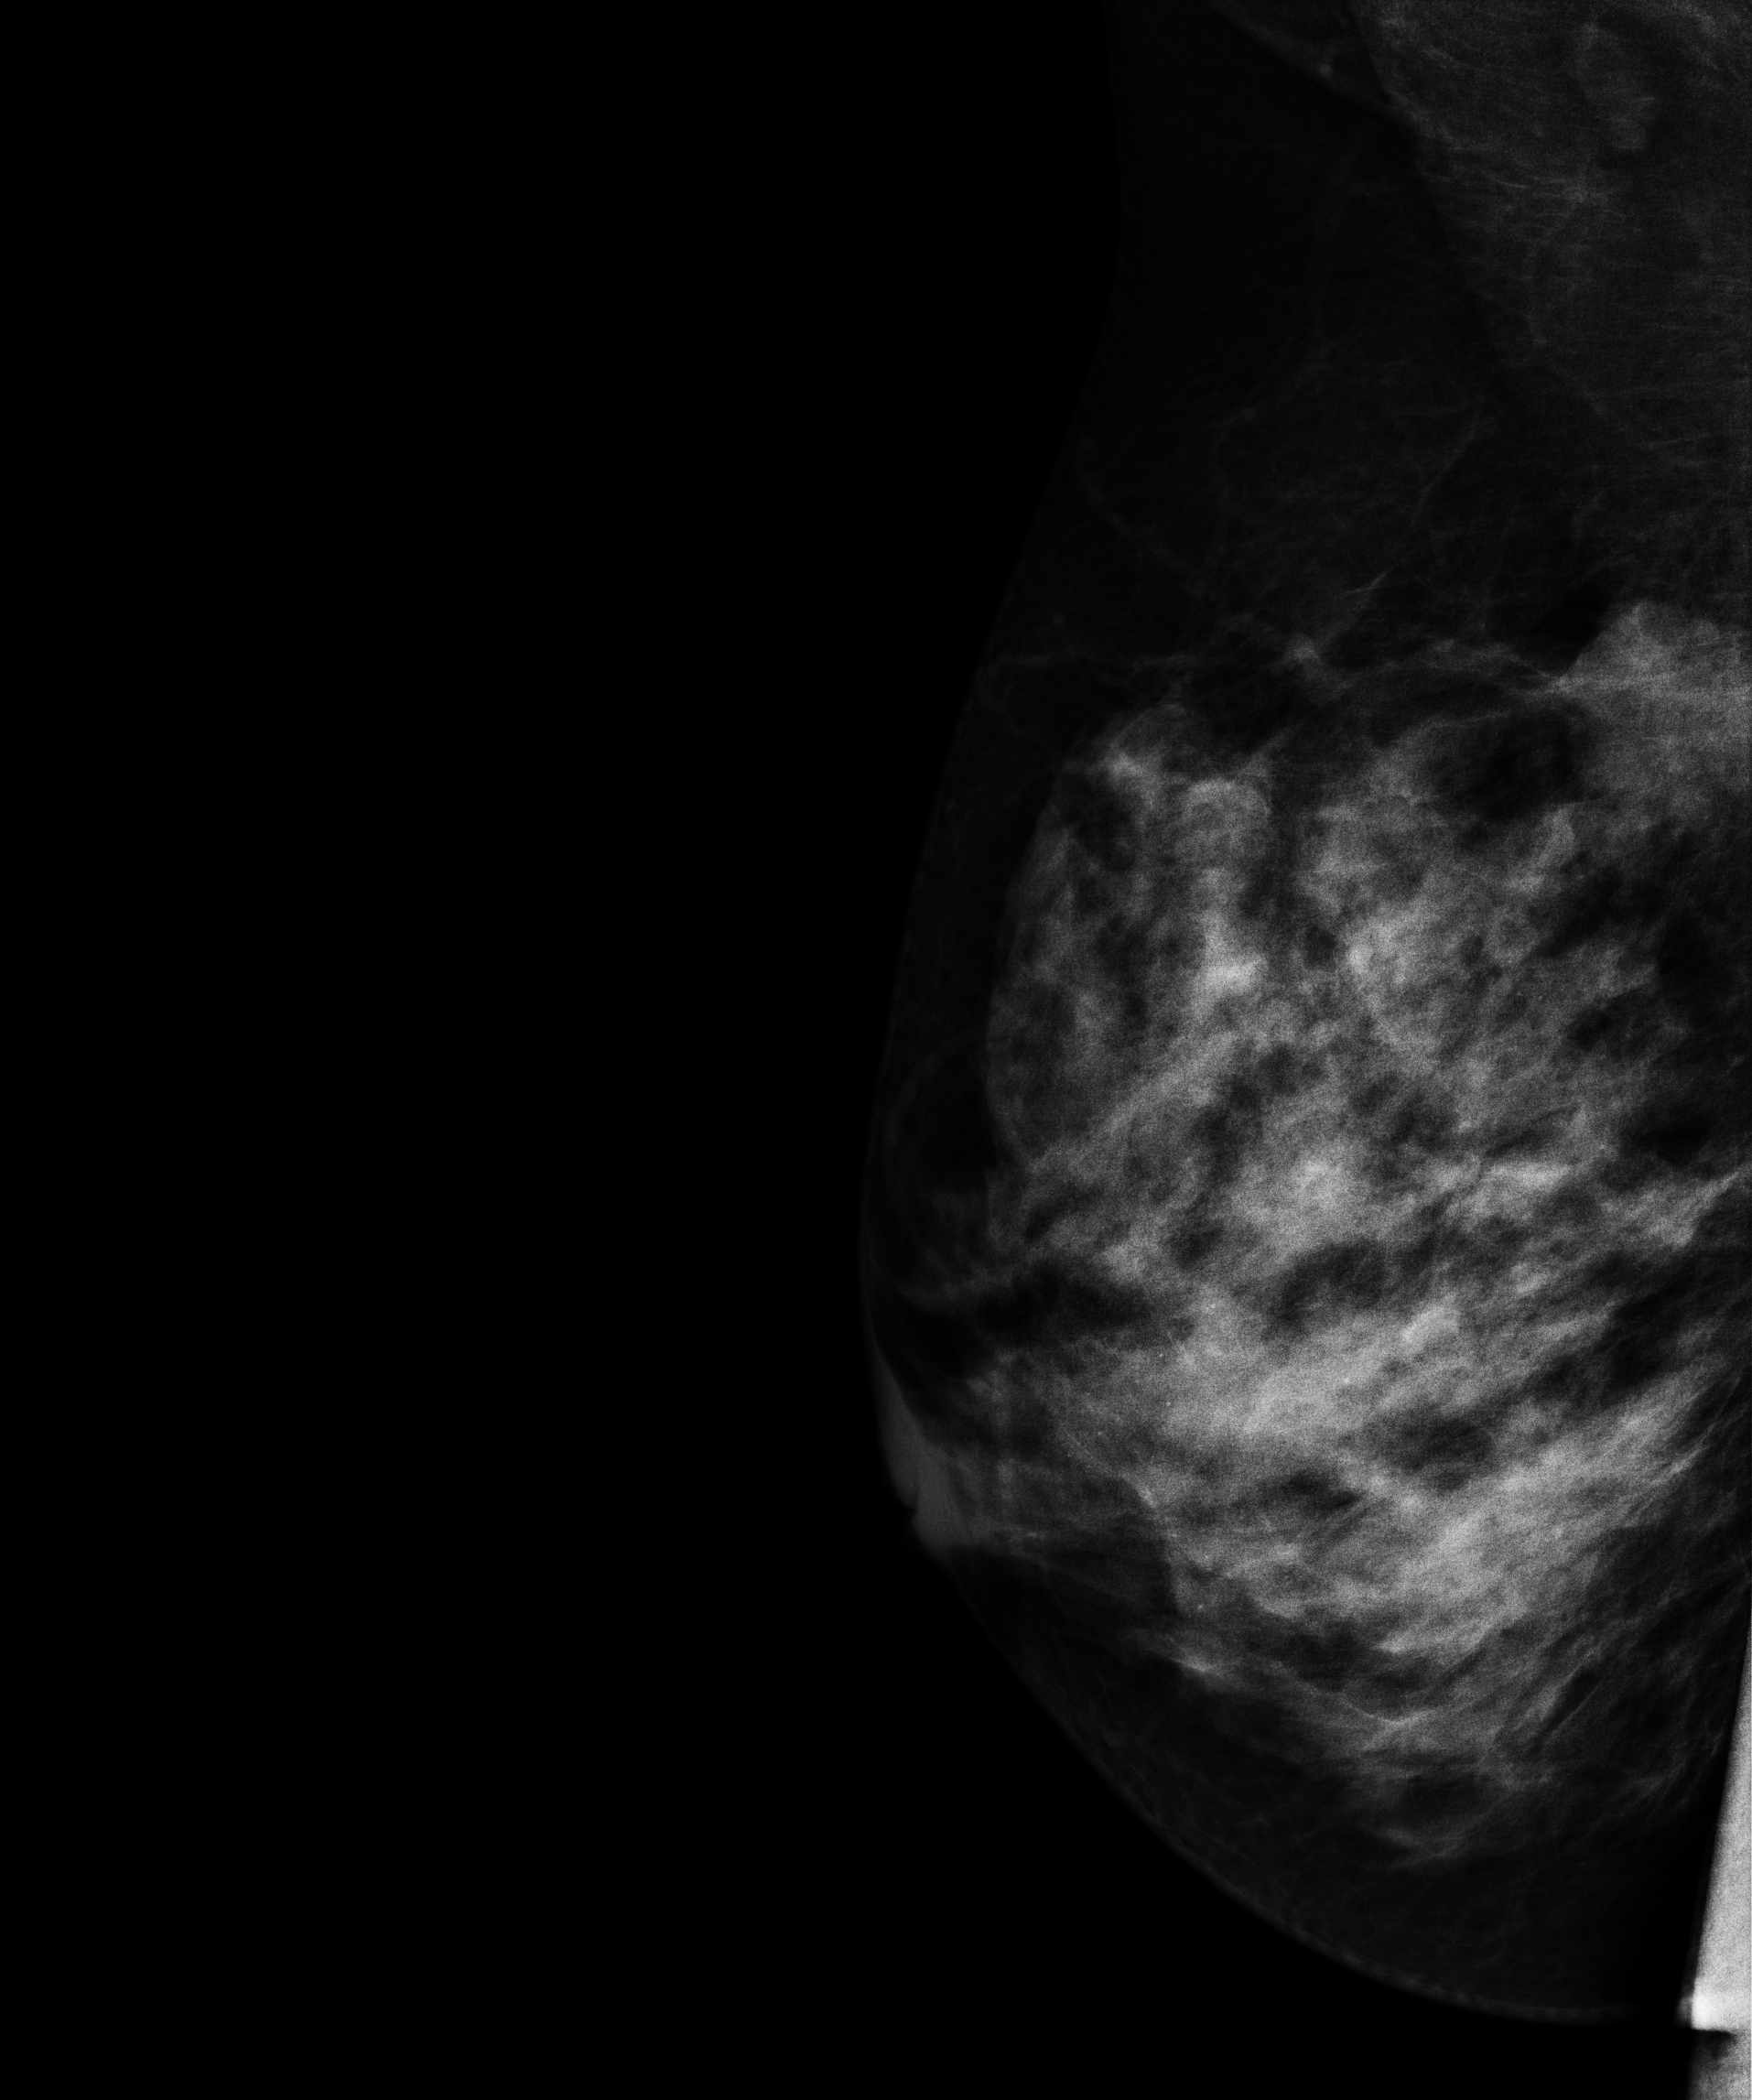
MLO mammogram of the left breast. 47-year-old patient.
Contralateral breast — no documented abnormality on this side.